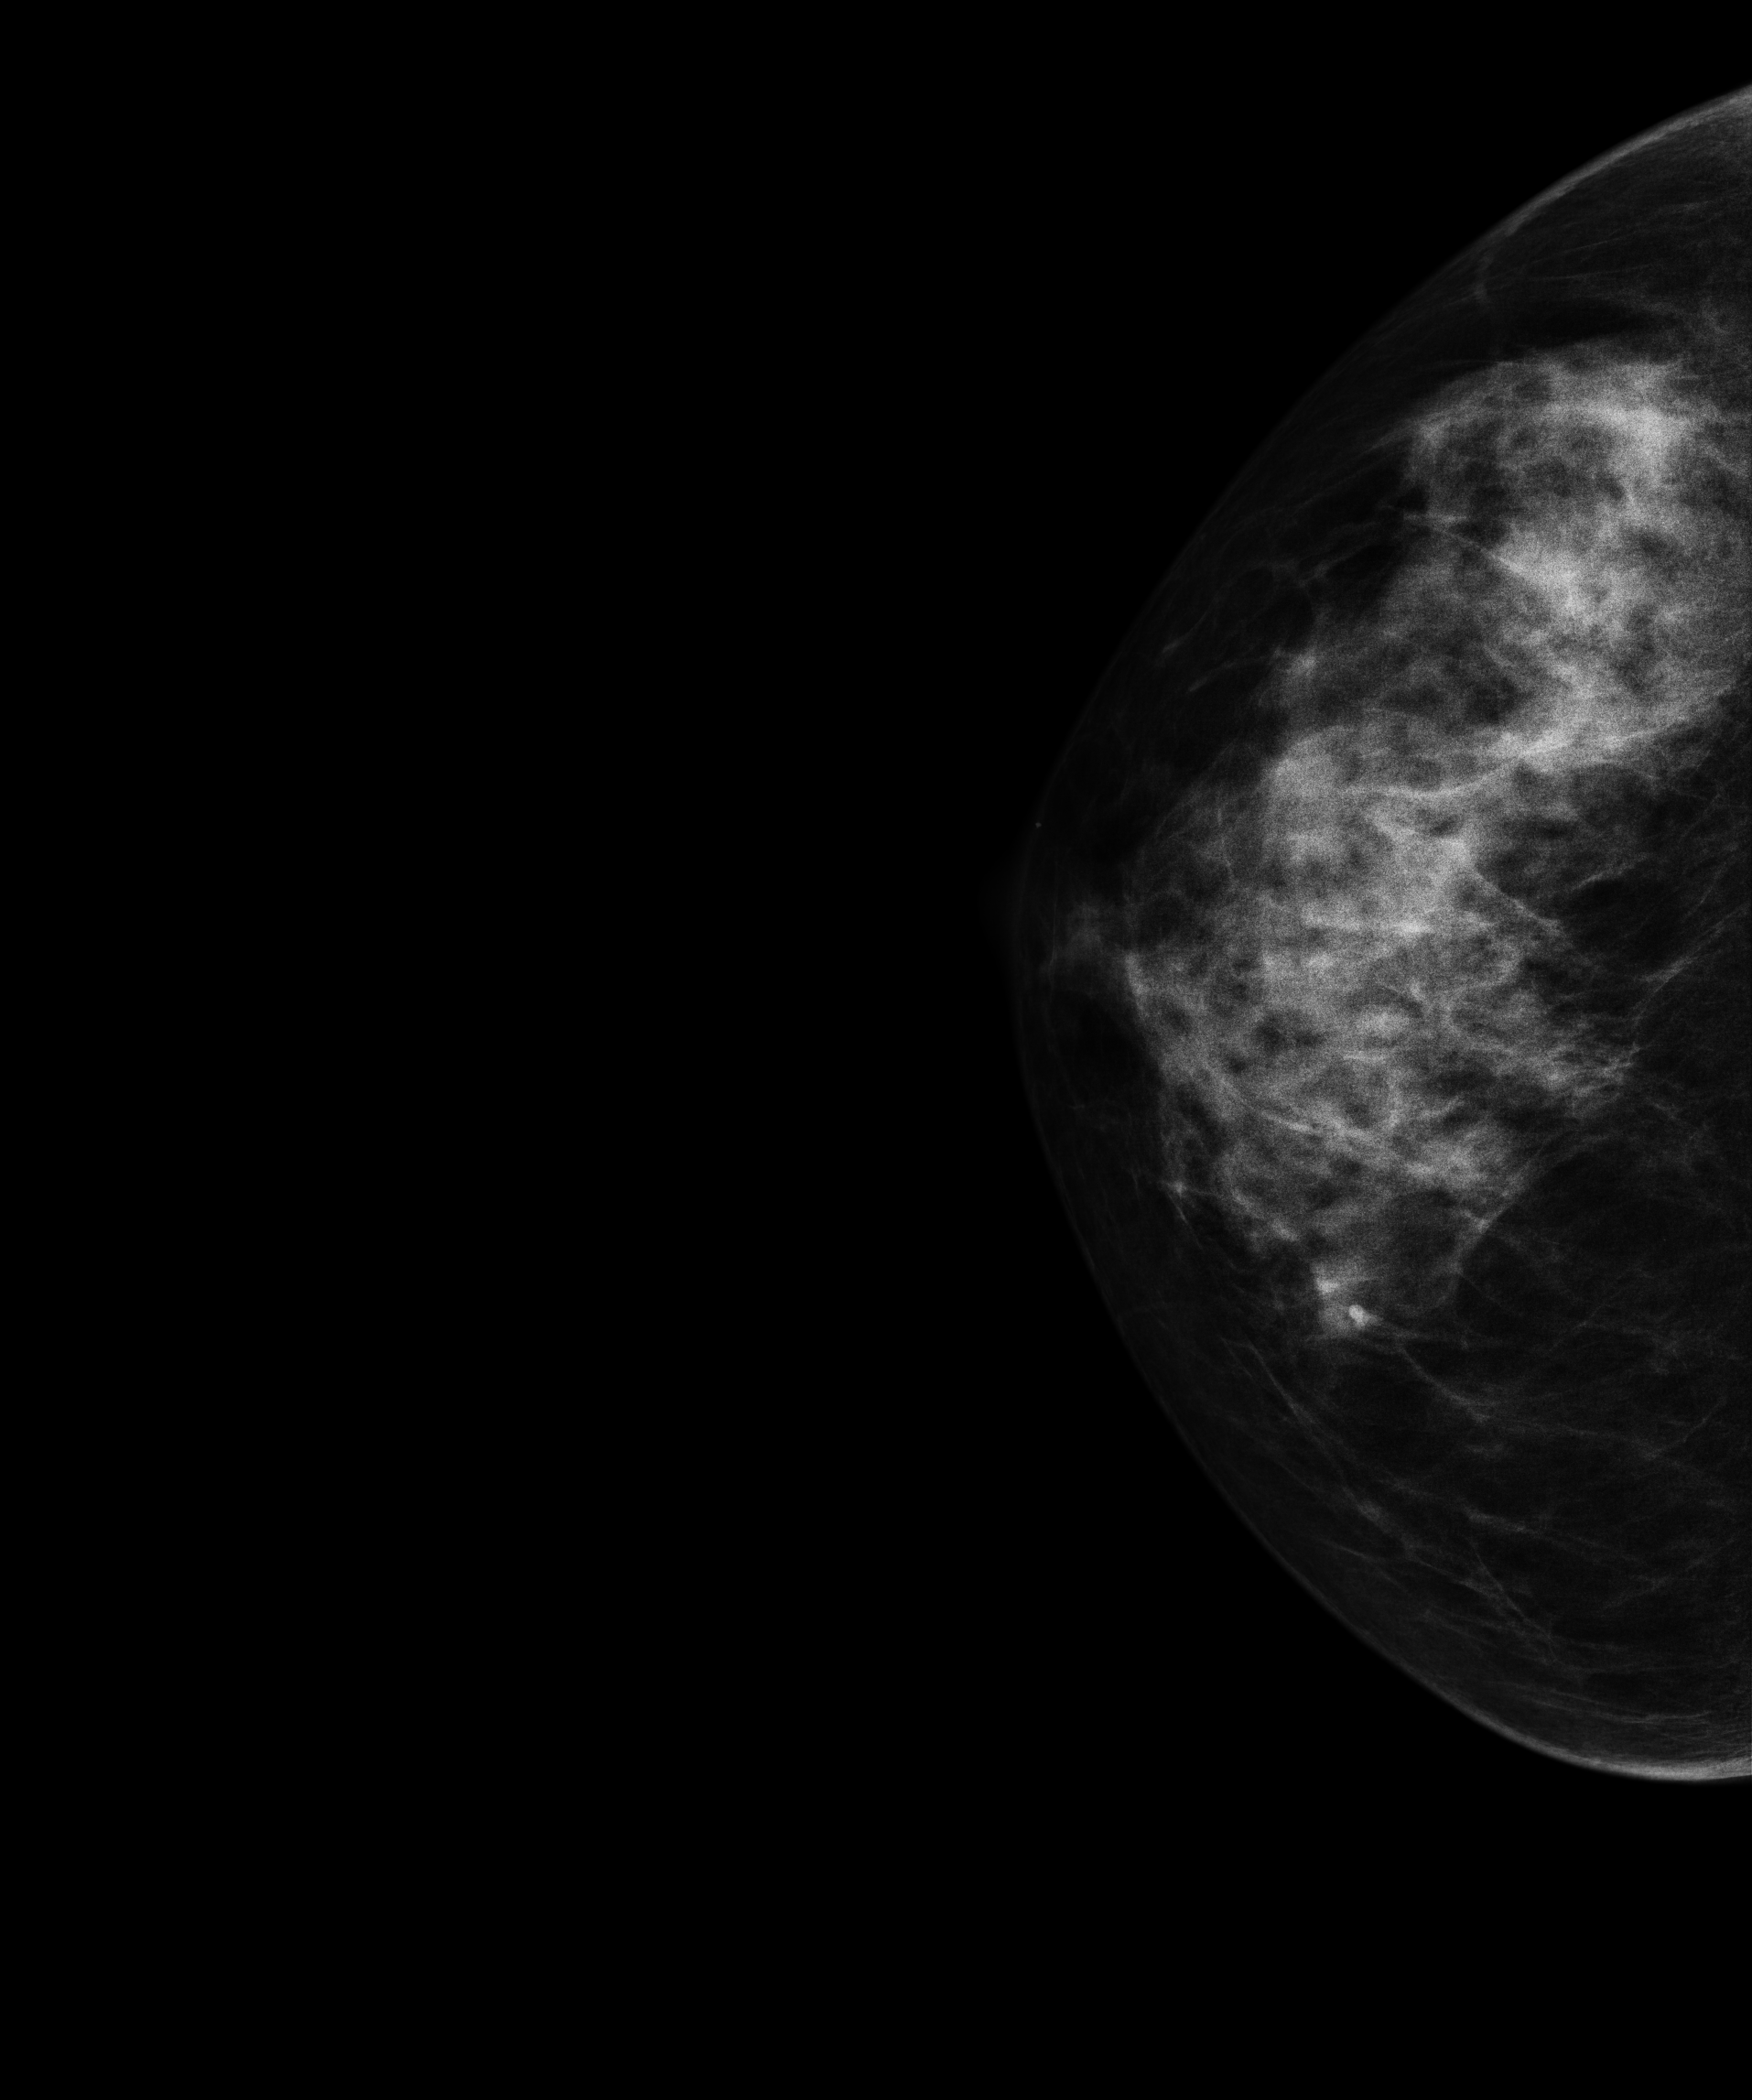
Cranio-caudal mammogram of the right breast. Patient age 56.
Contralateral breast — no documented abnormality on this side.